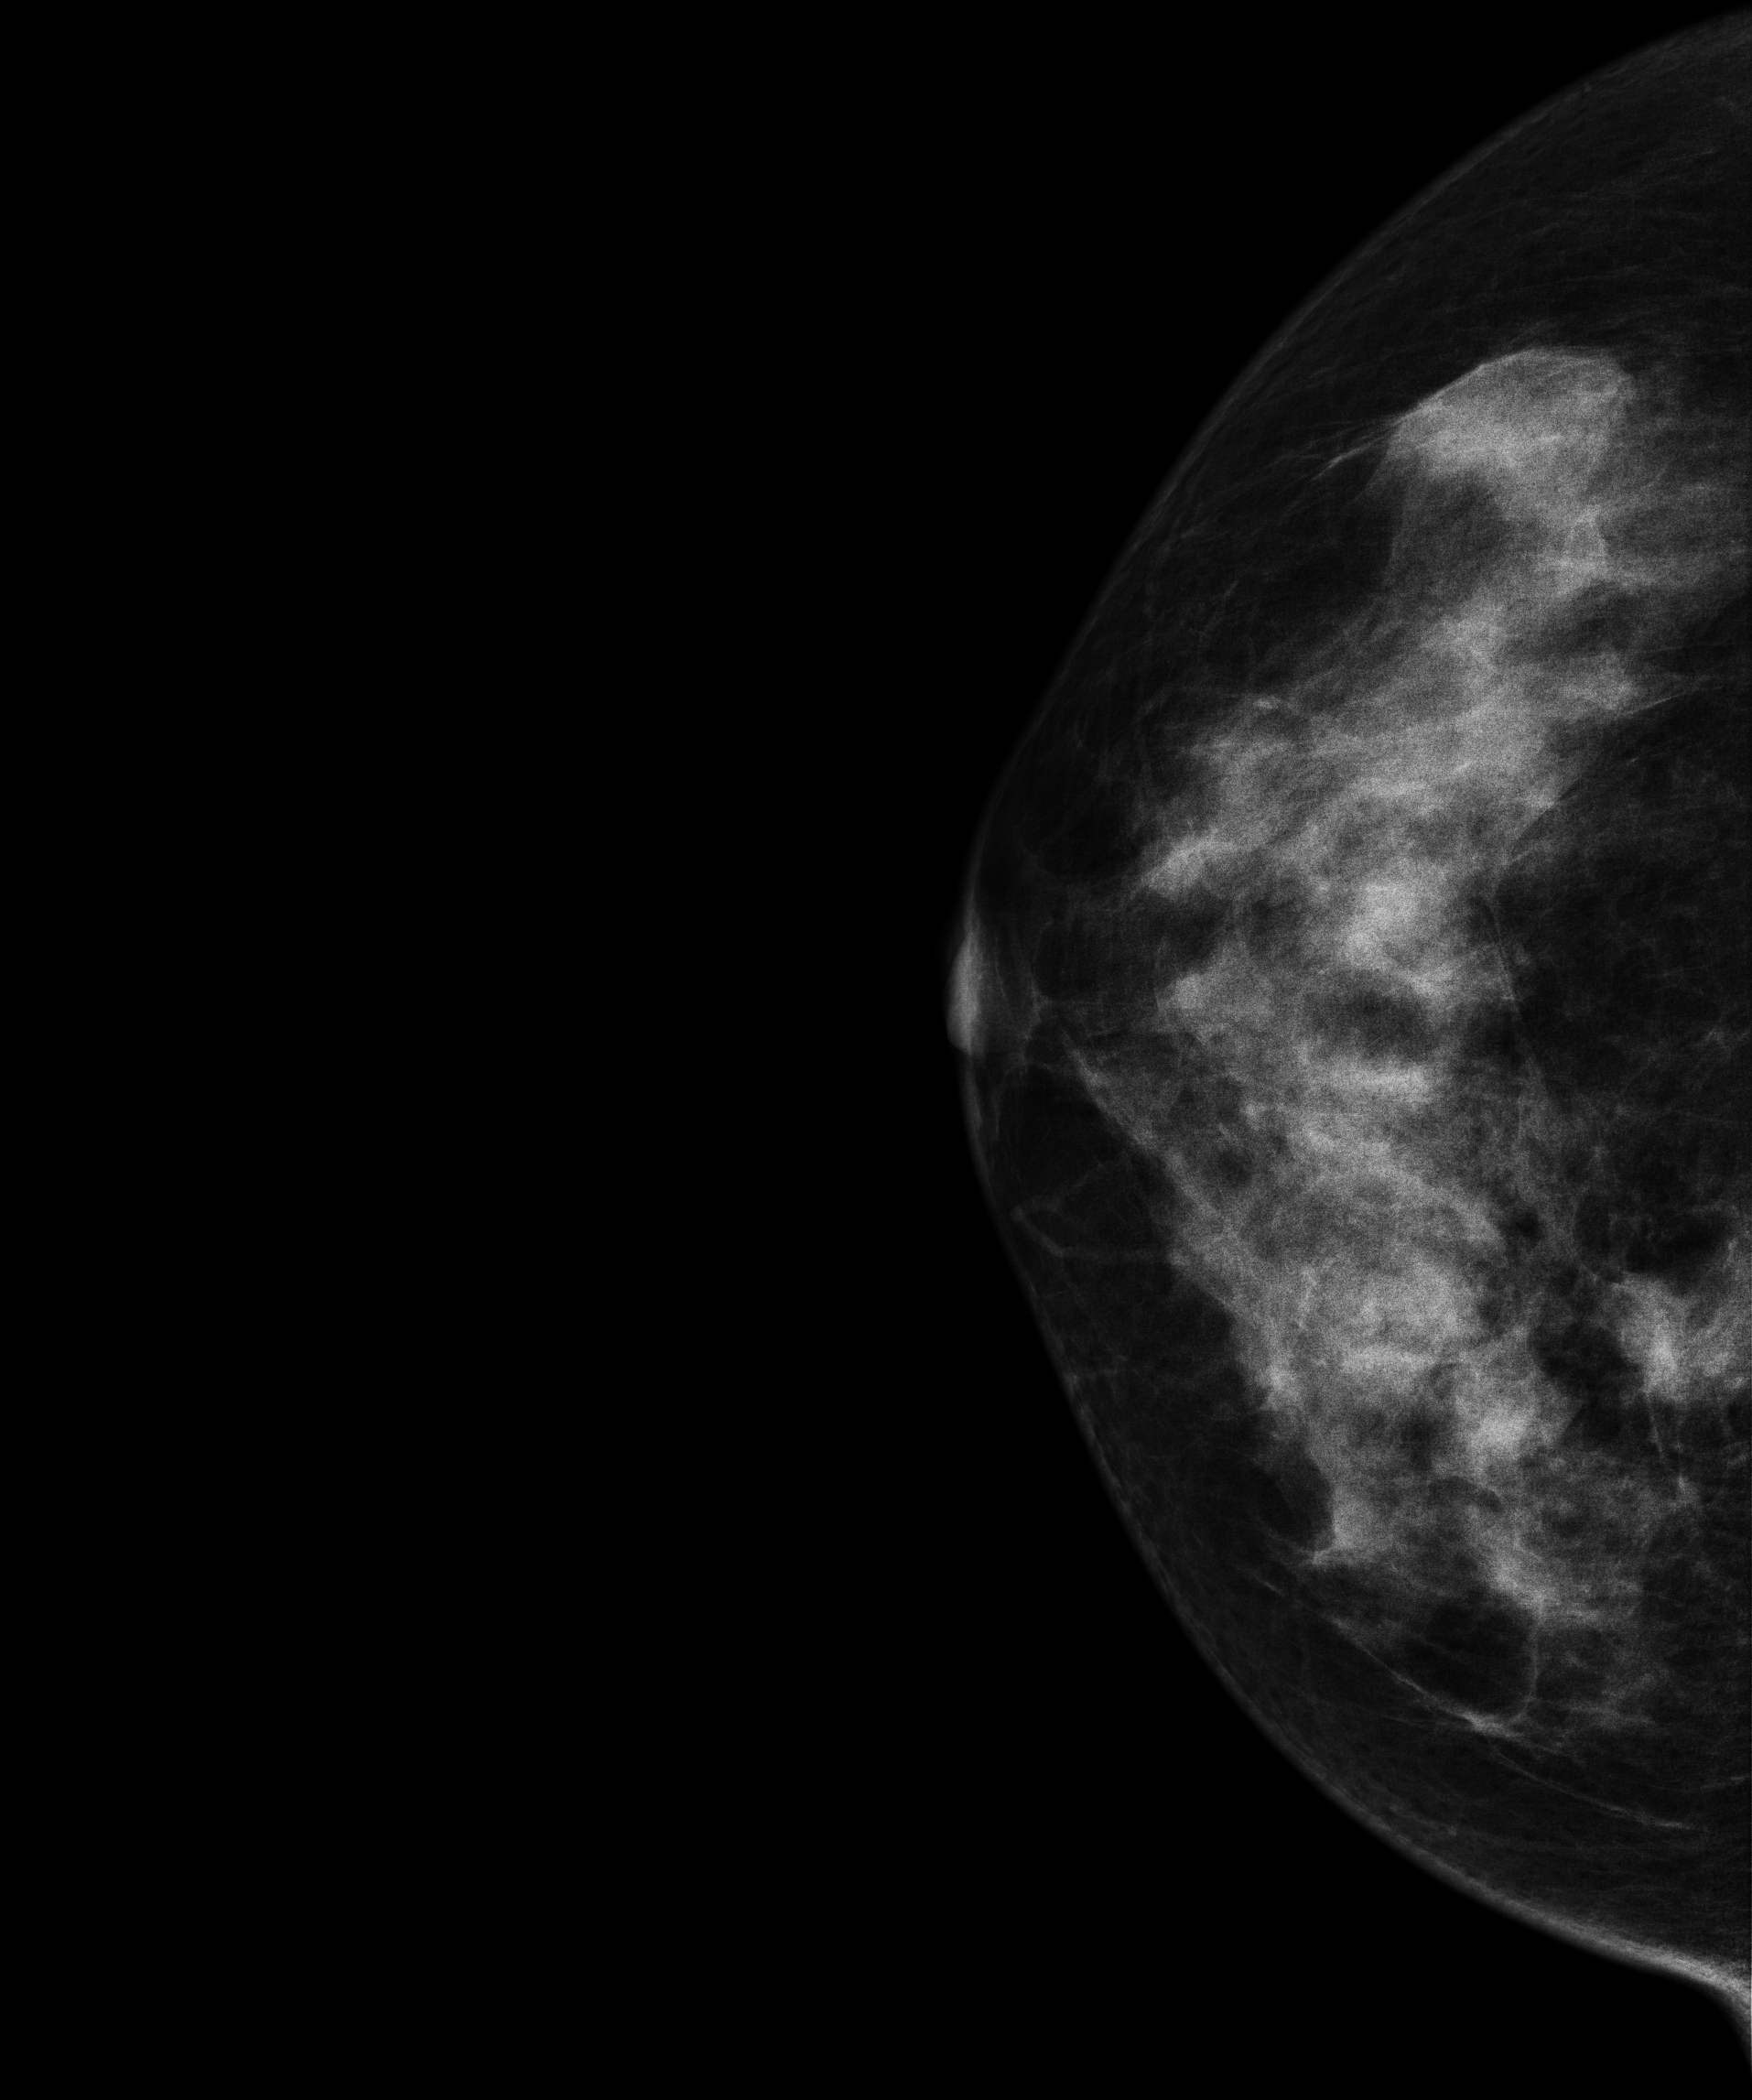
Mammogram — right CC. 48 y/o patient.
This breast has a mass, histologically confirmed malignant. Molecular subtype: HER2-enriched.